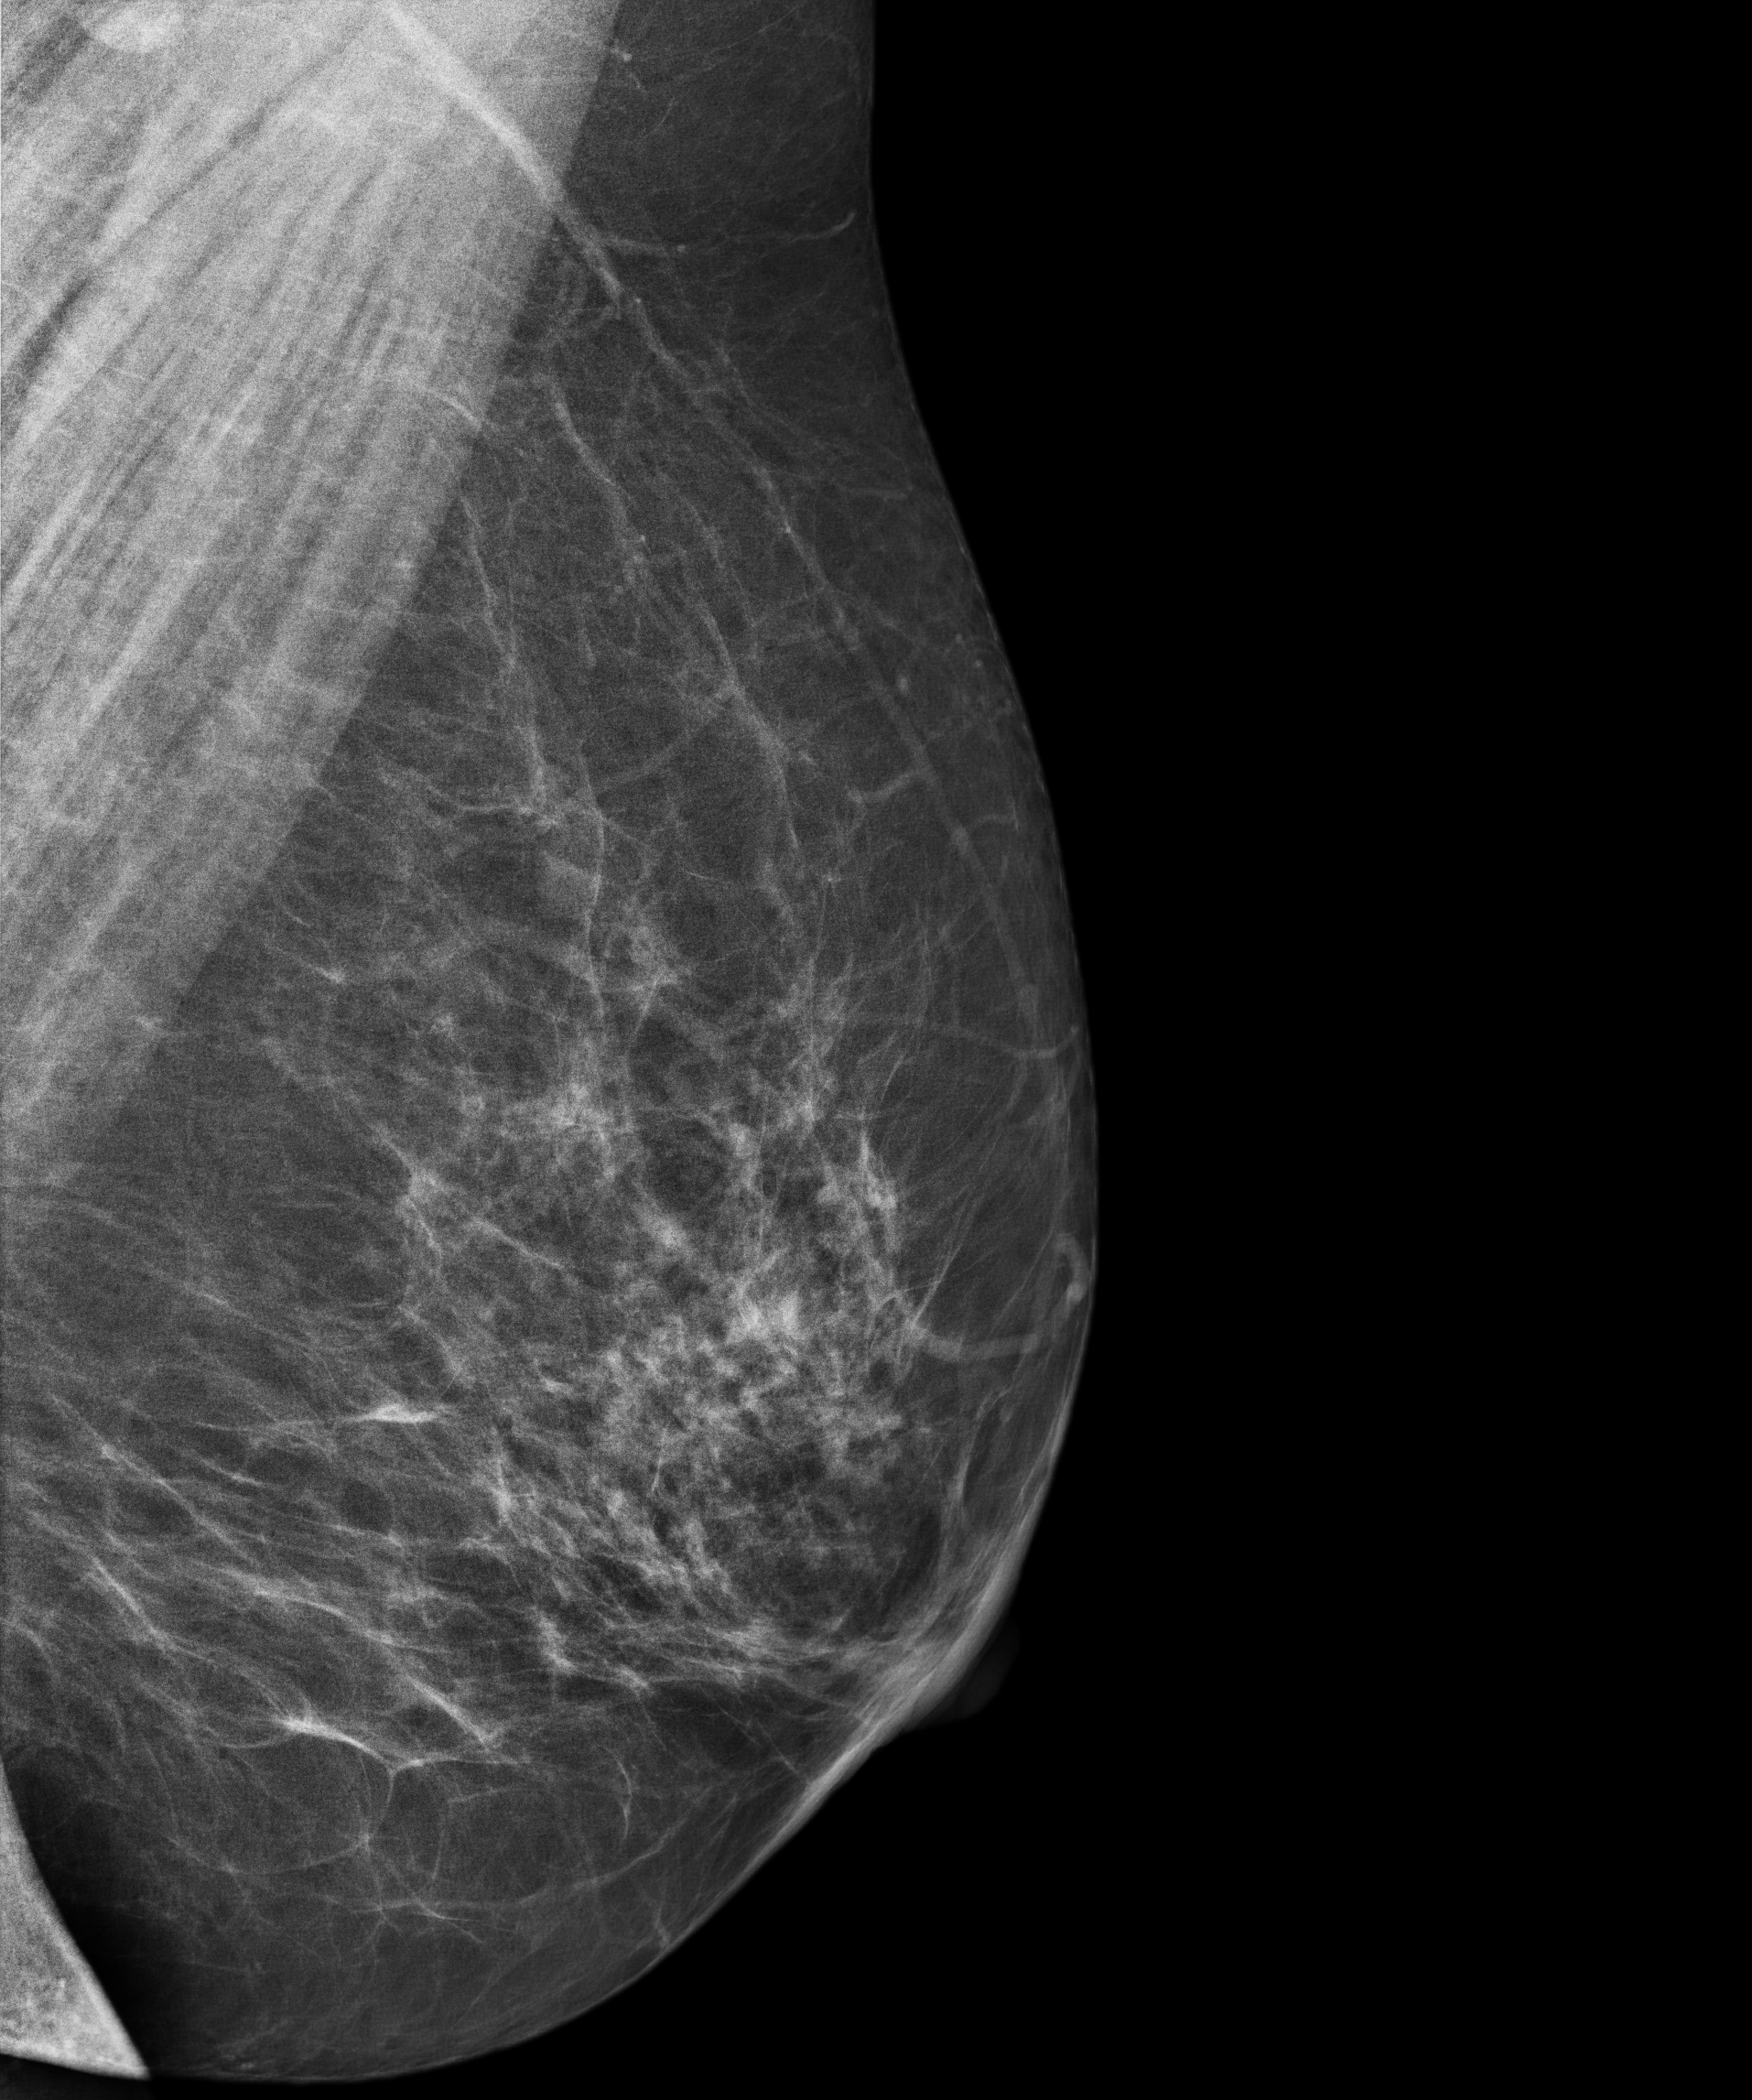
Digital mammography. Left breast, medio-lateral oblique projection. Patient age 54.
Contralateral breast — no documented abnormality on this side.